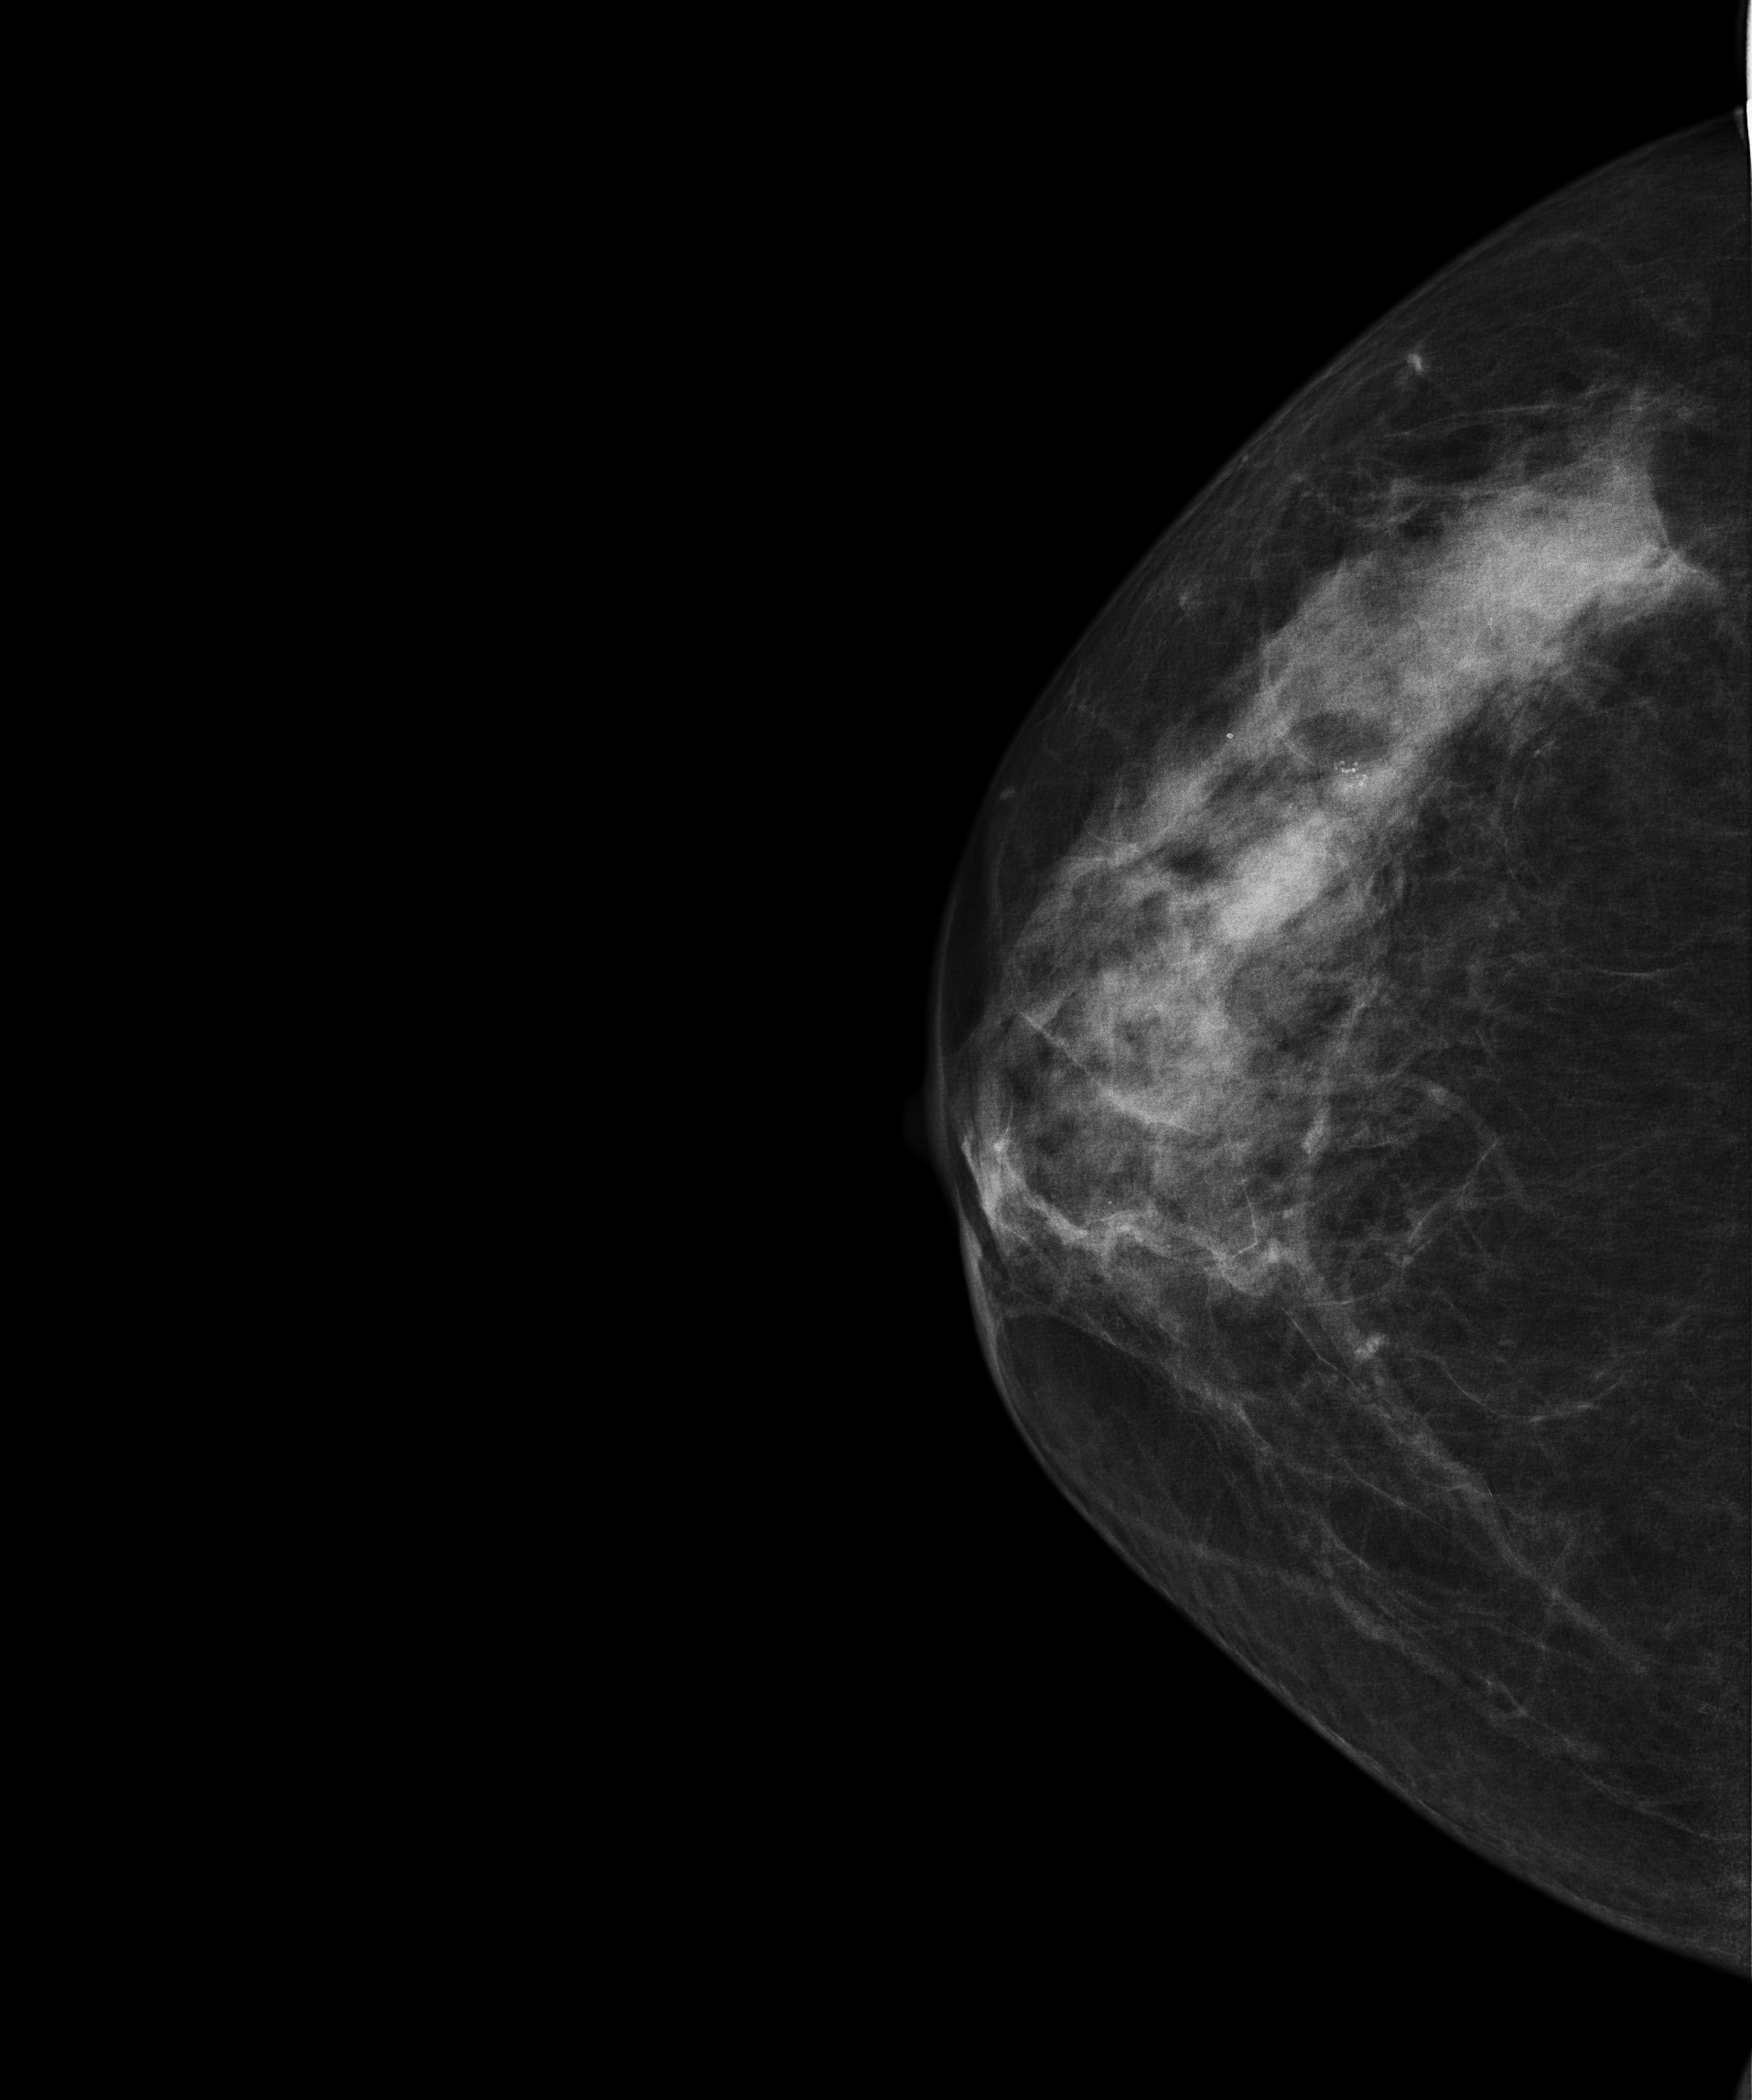
Mammogram — right CC. 59 y/o patient.
This breast has a mass and calcifications, biopsy-confirmed malignant. Molecular subtype: HER2-enriched.